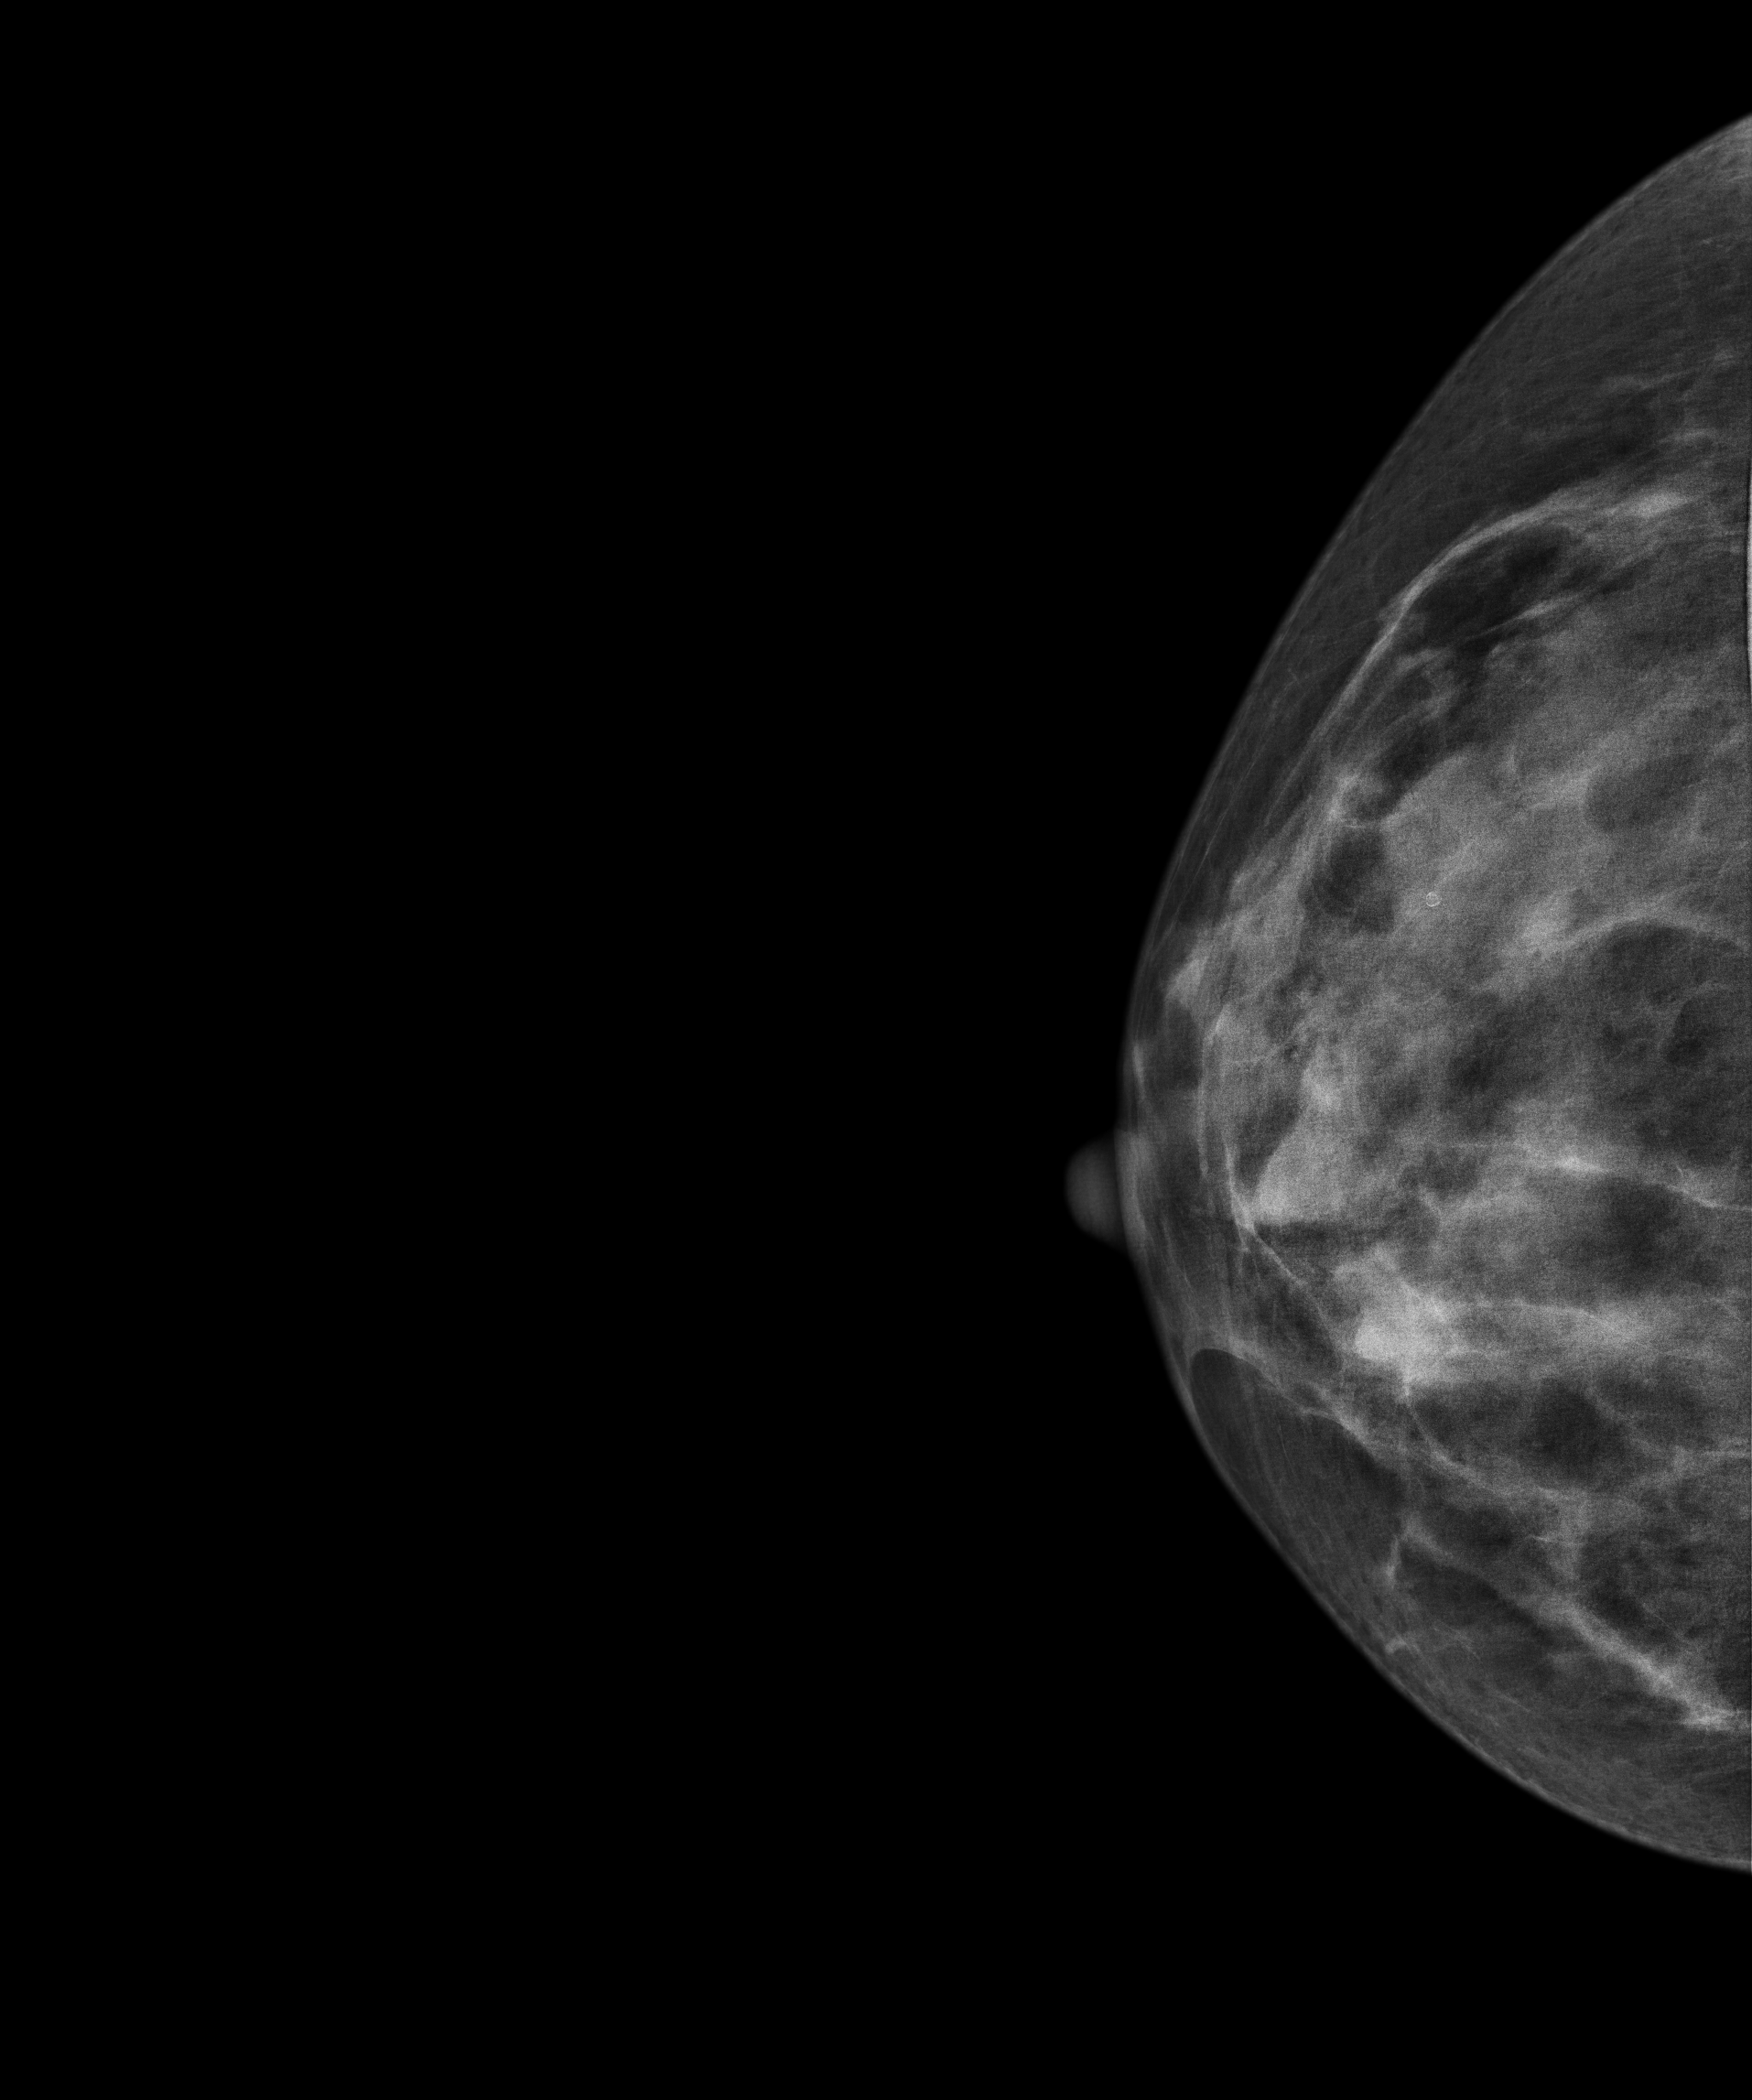
Mammogram — right CC. 51-year-old patient.
Contralateral breast — no documented abnormality on this side.